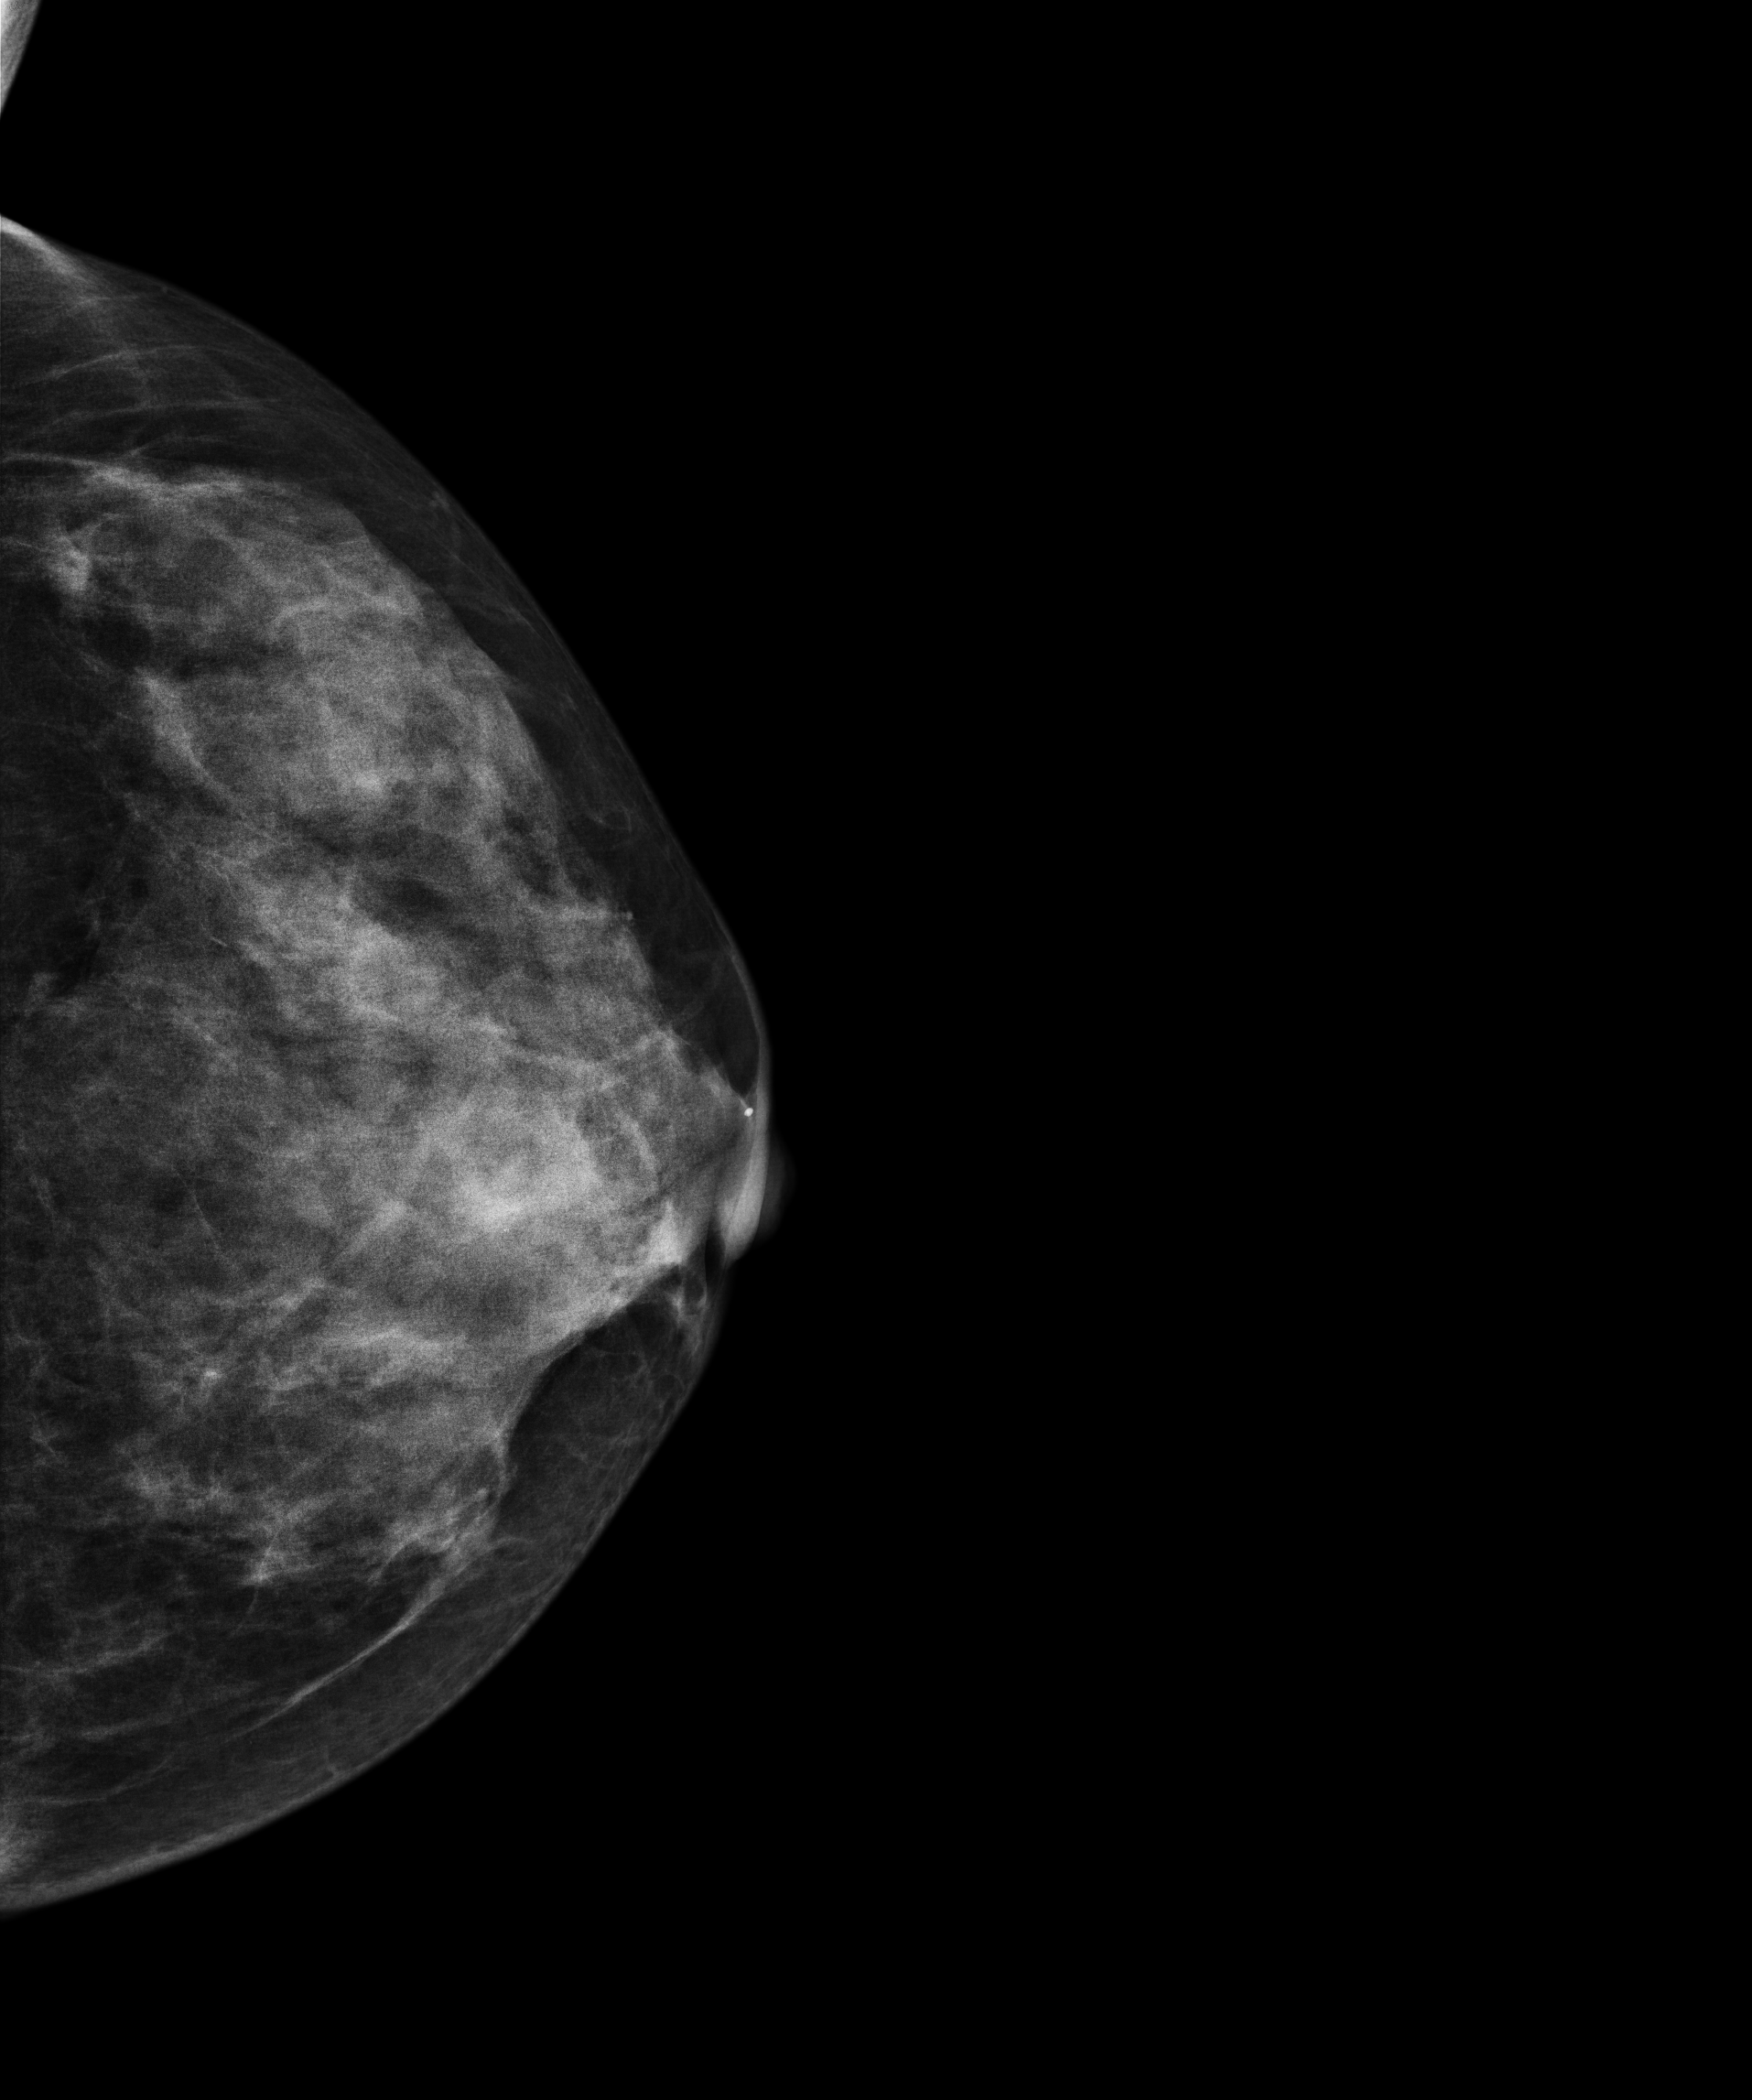
Cranio-caudal mammogram of the left breast. 43-year-old patient.
This breast has a mass, histologically confirmed malignant. Molecular subtype: luminal A.